Digital mammography. Left breast, MLO projection. Patient age 60.
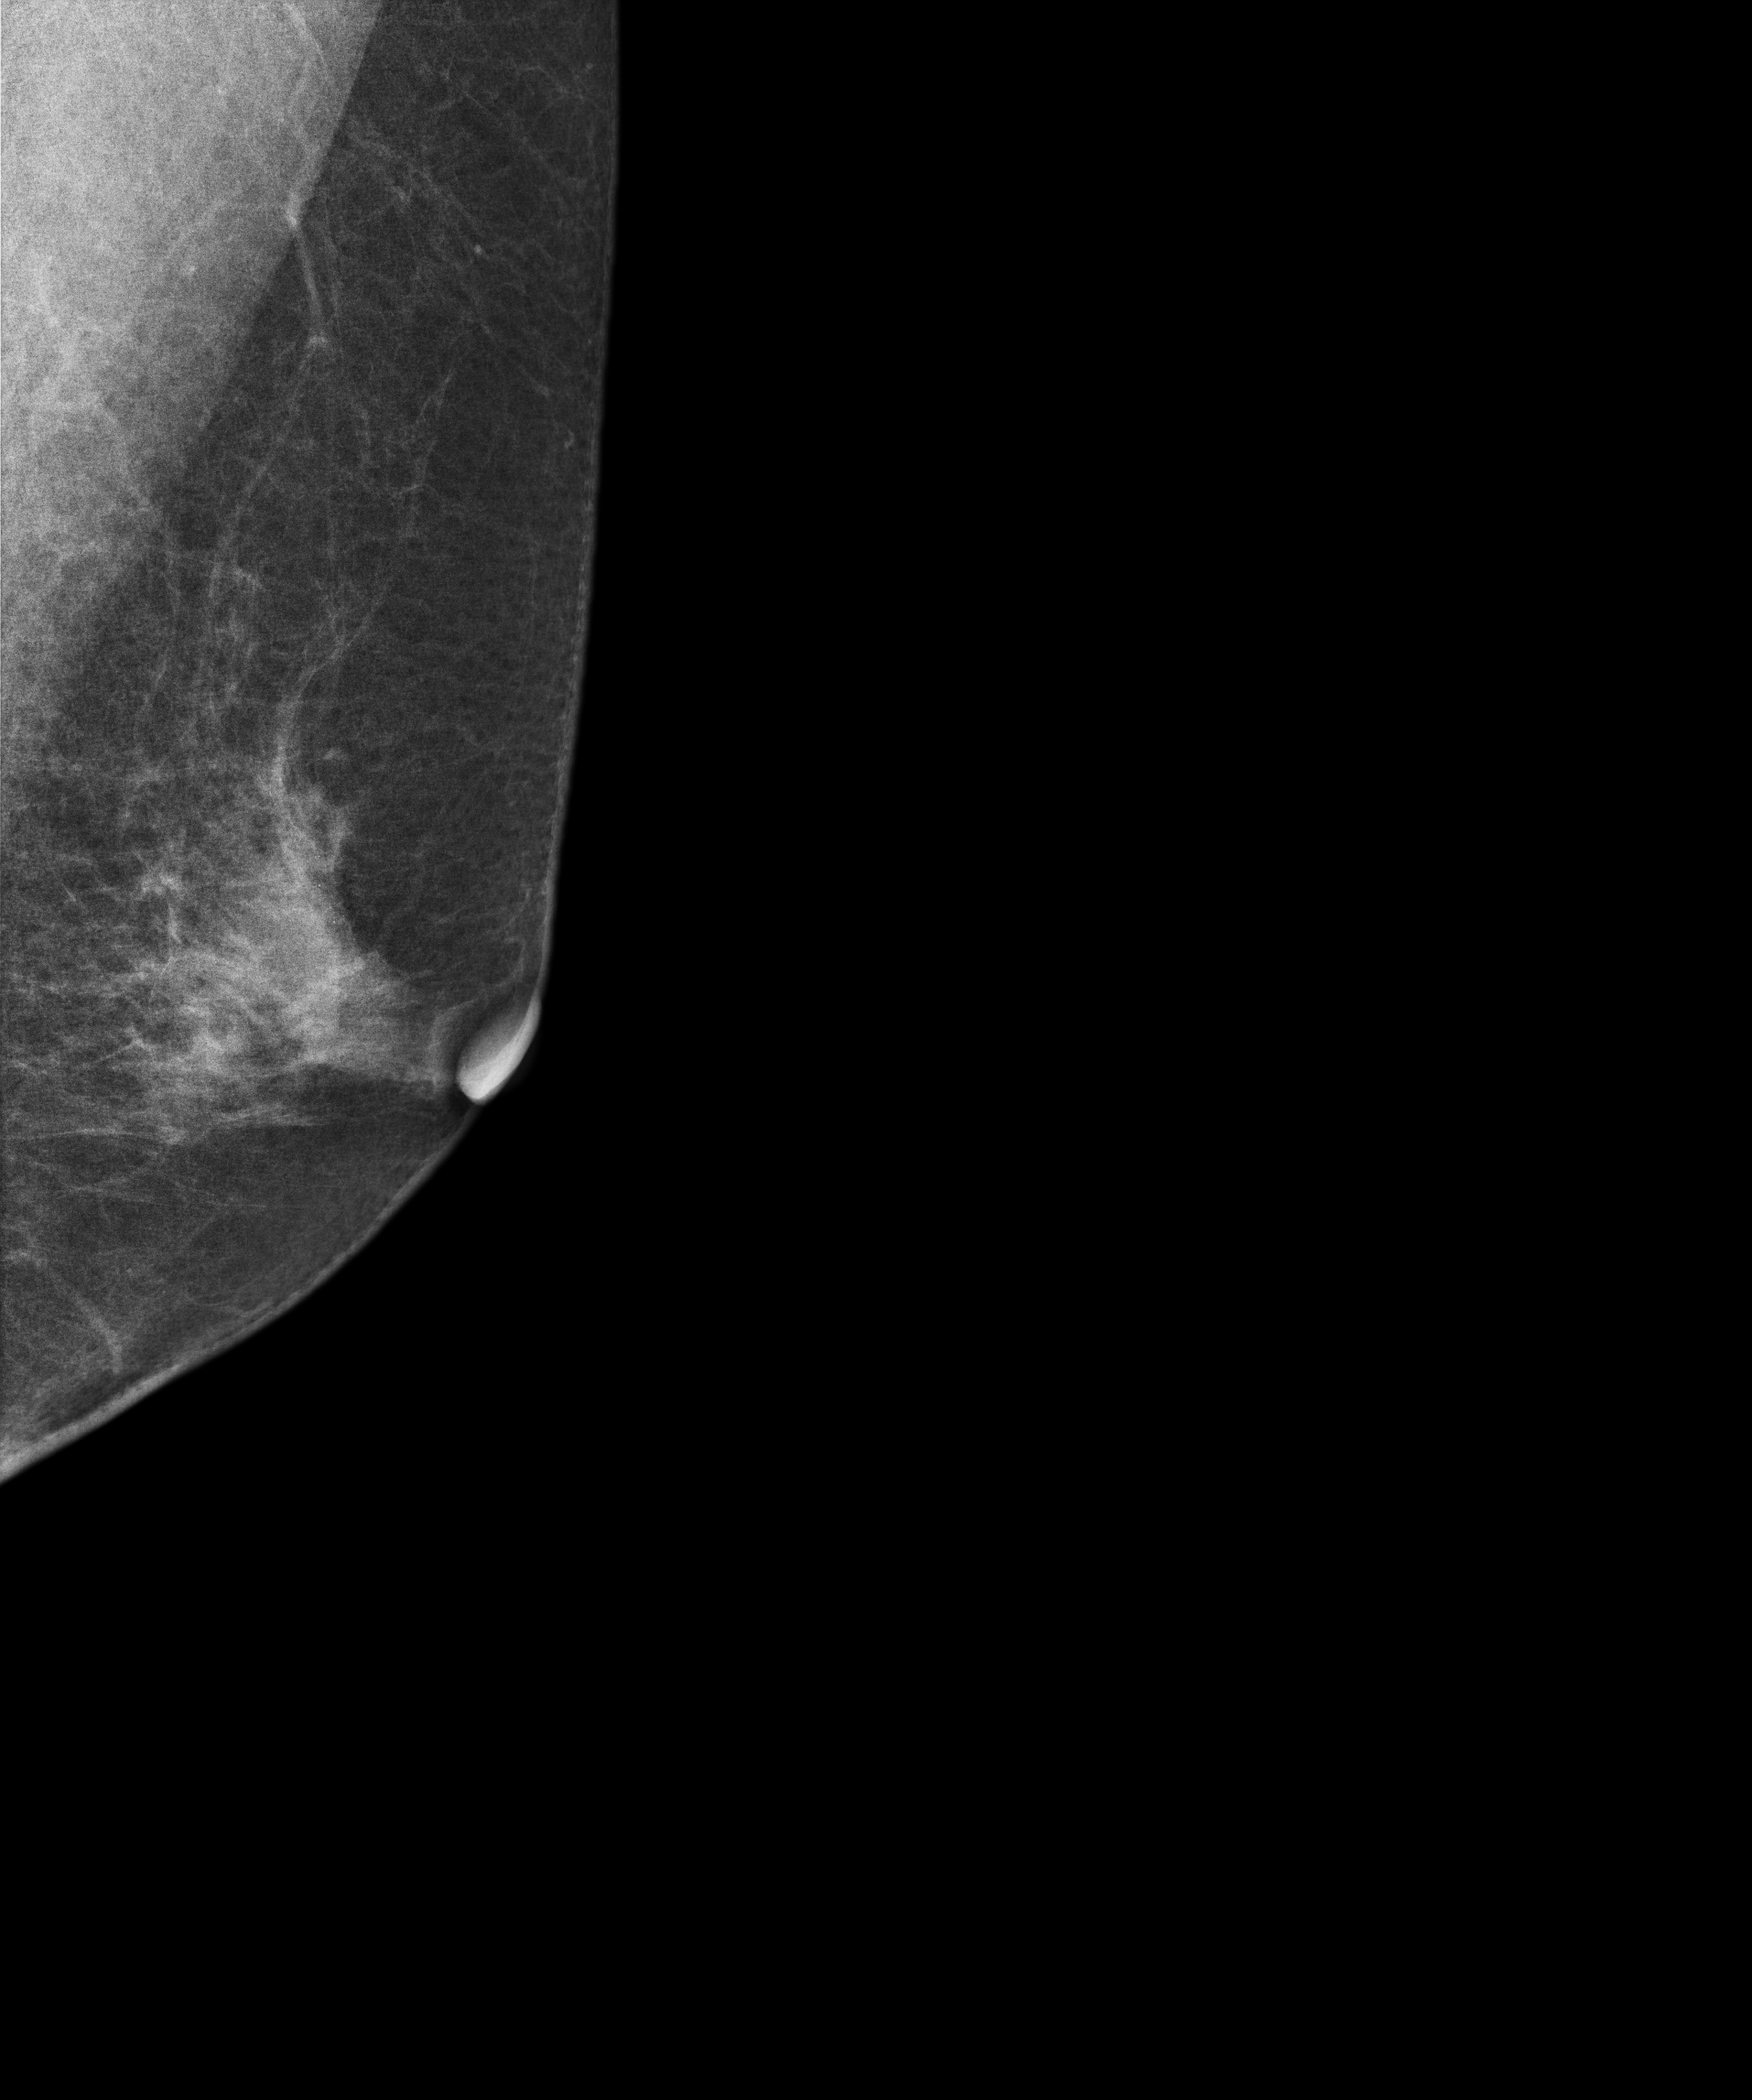
Contralateral breast — no documented abnormality on this side.